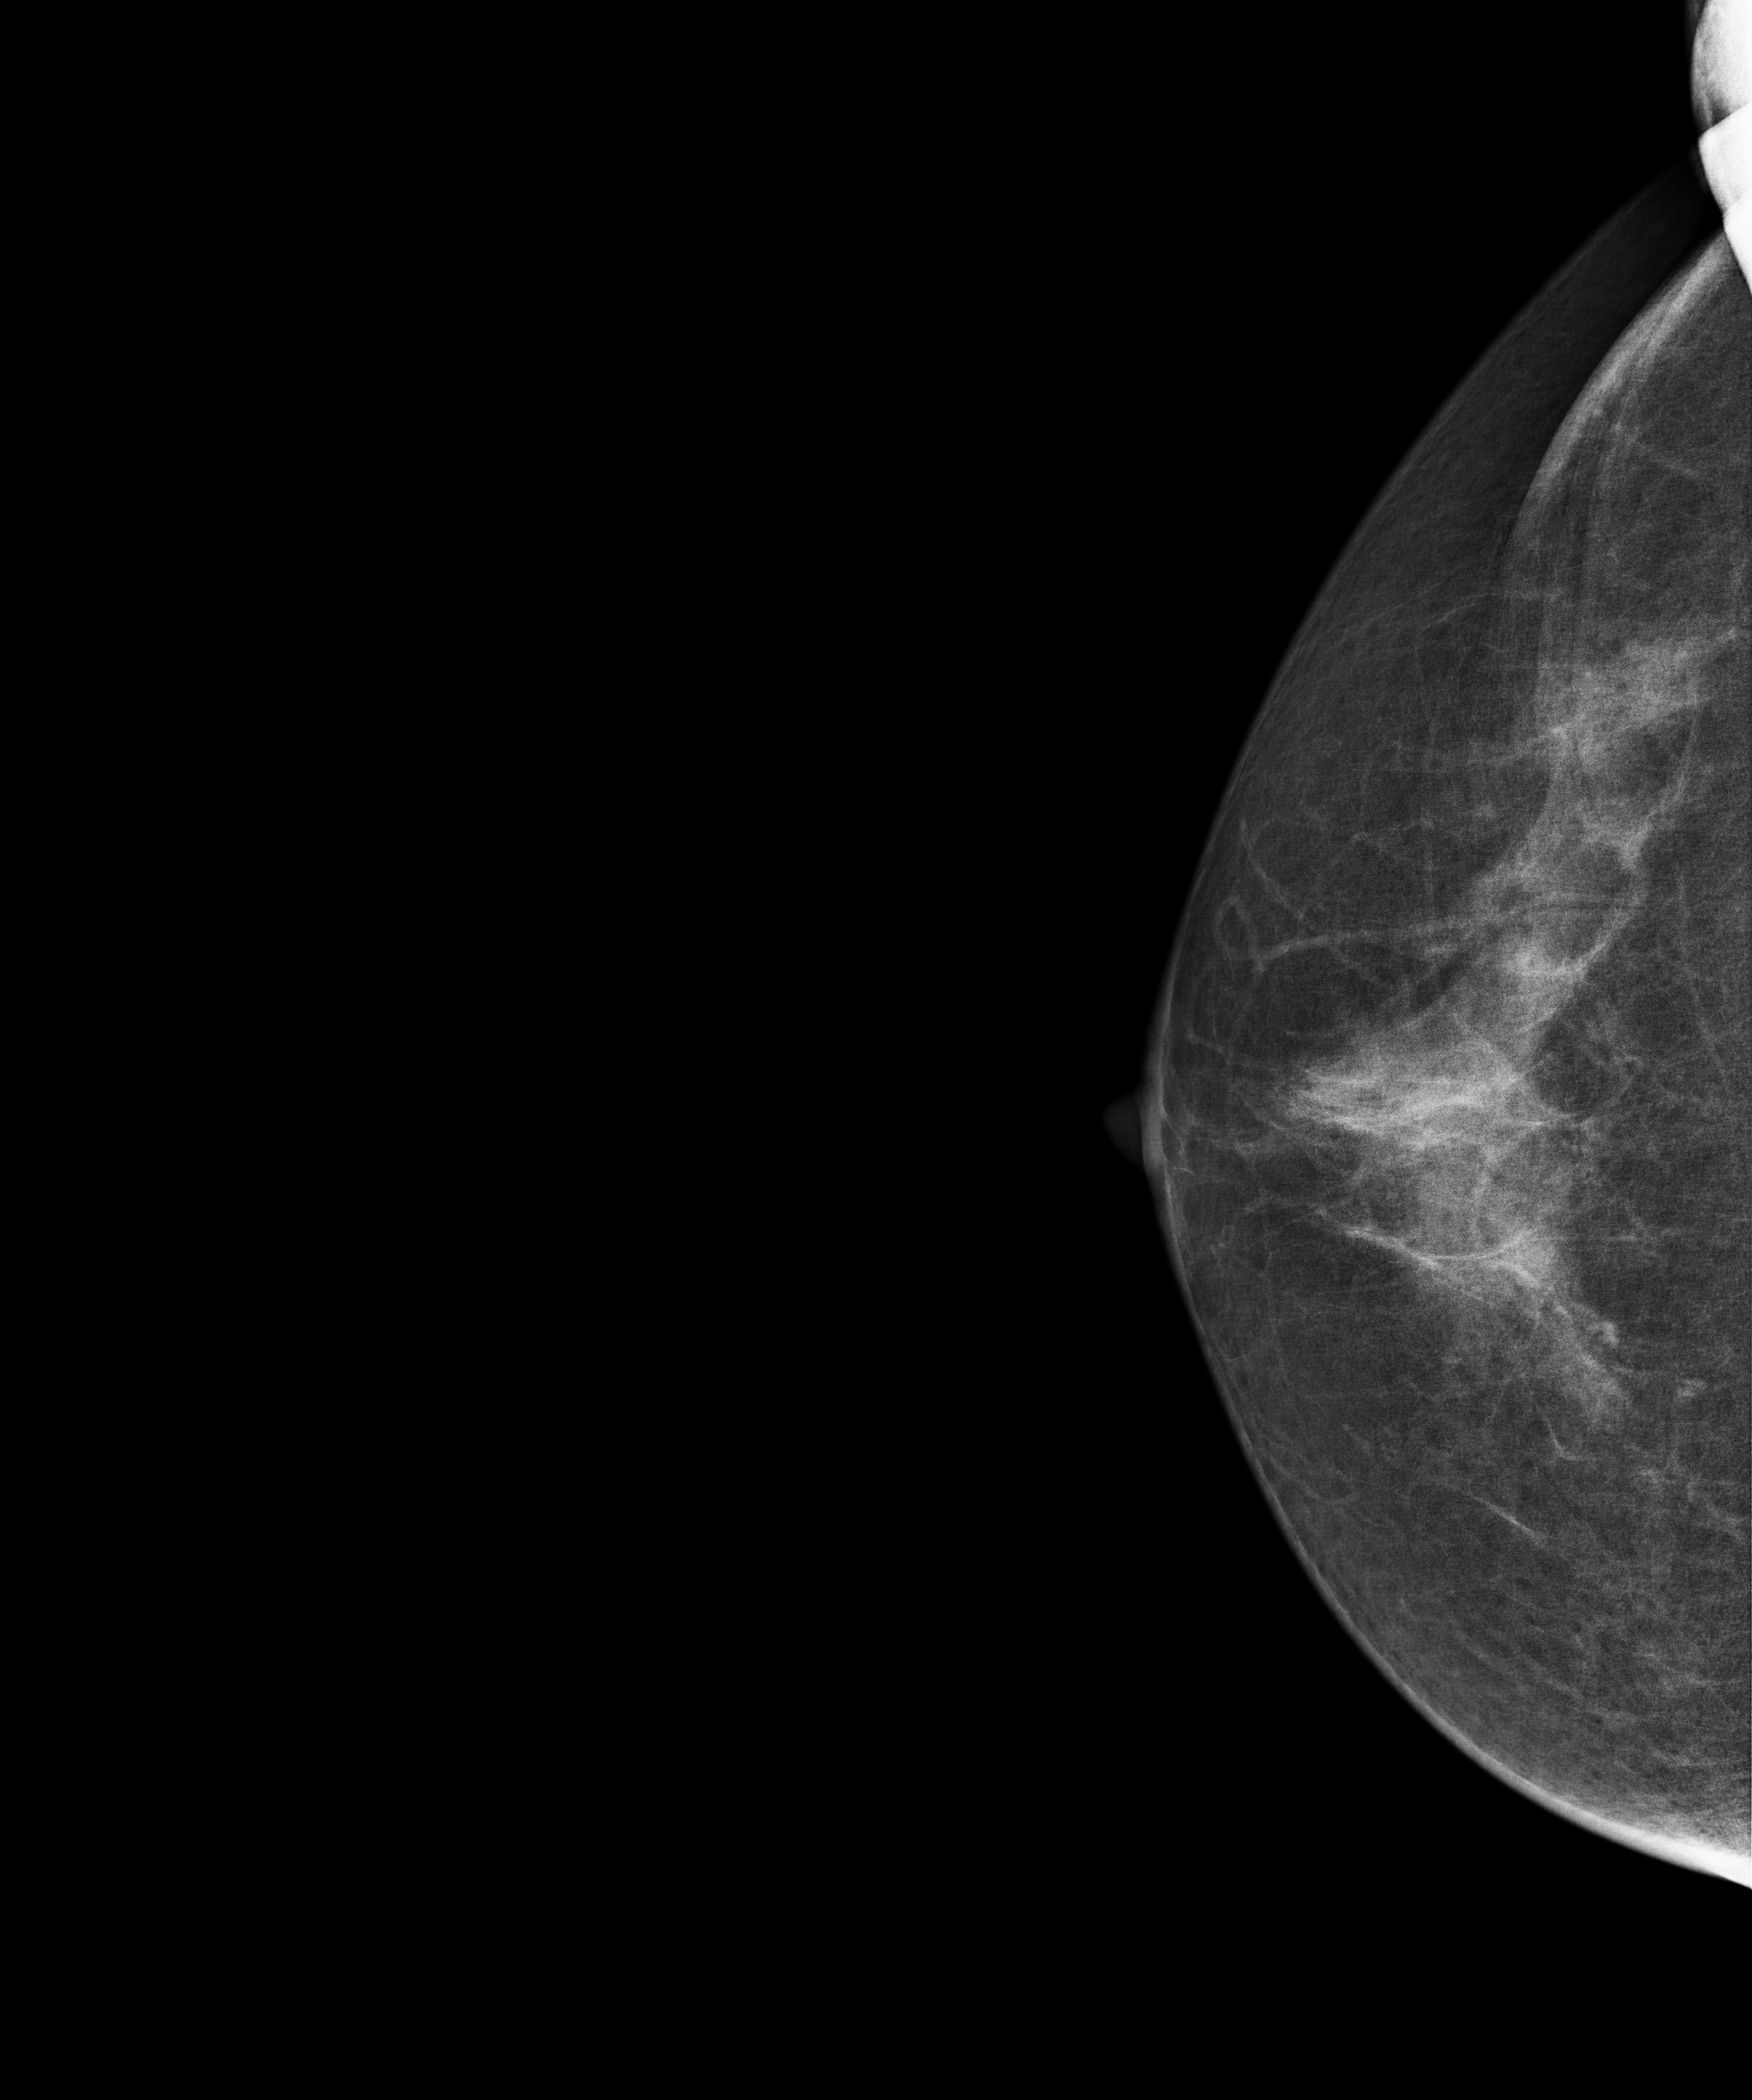
Mammogram, right breast, cranio-caudal view. 61 y/o patient.
Contralateral breast — no documented abnormality on this side.